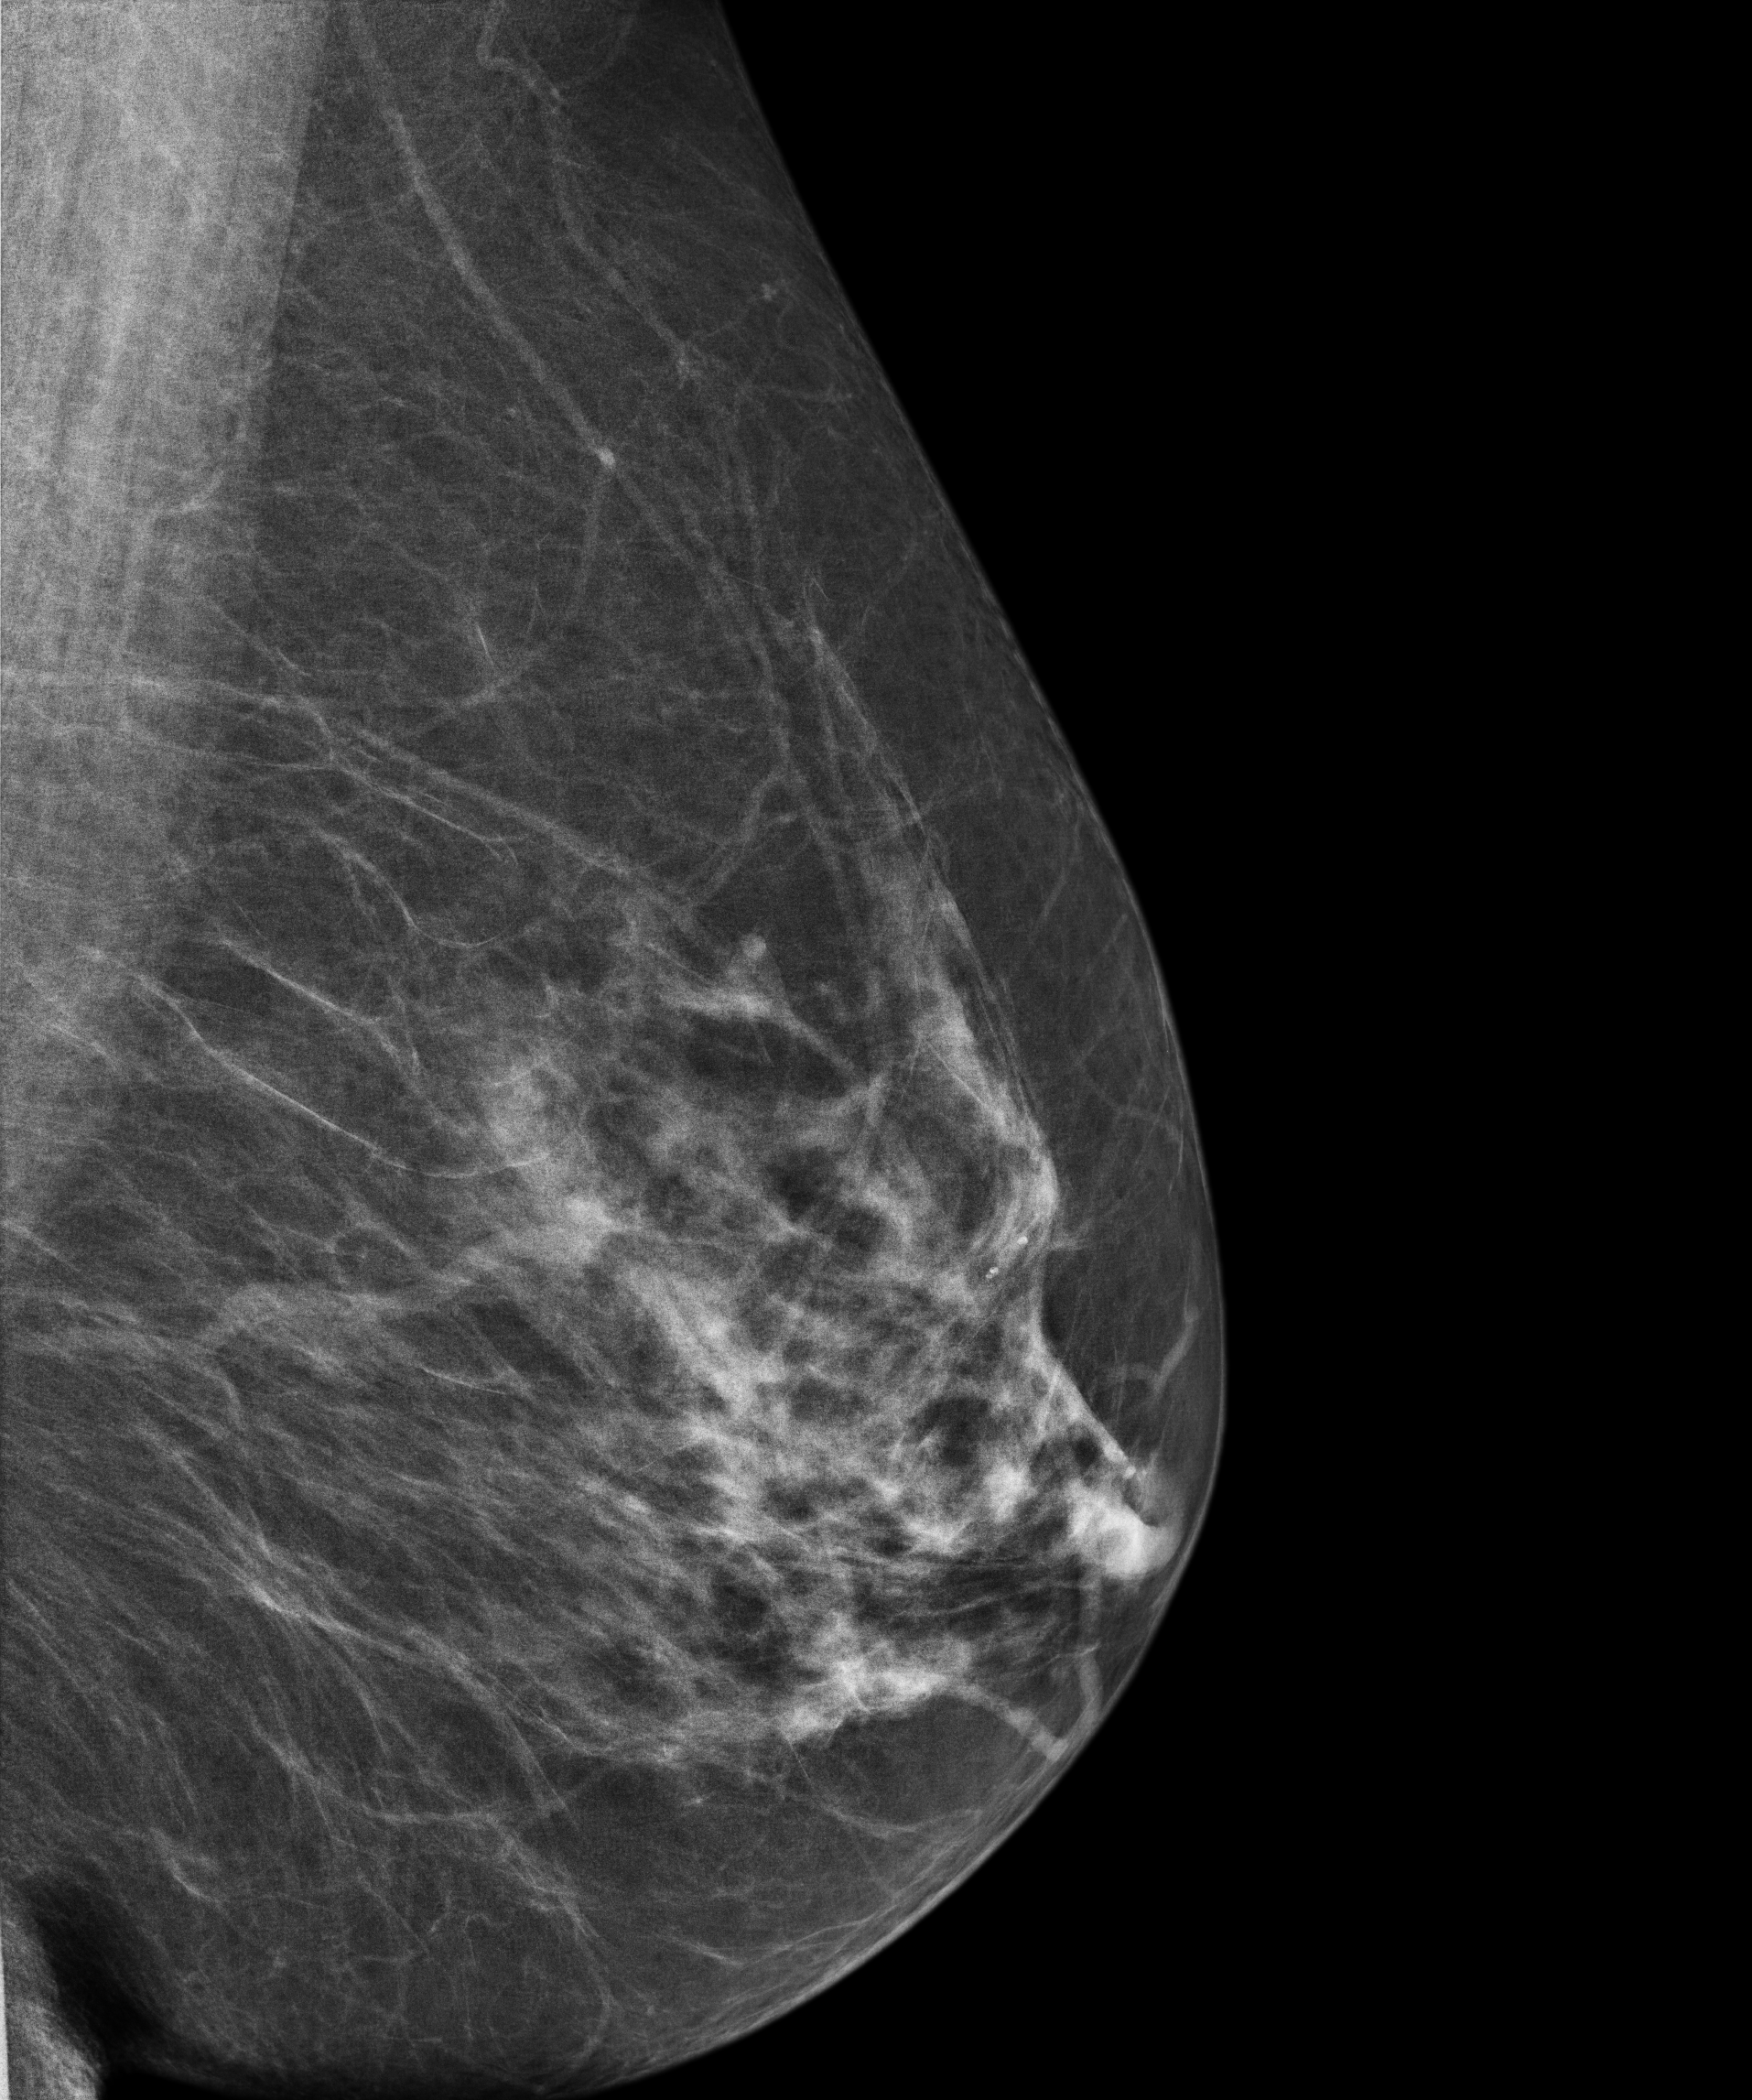
Left-breast mammogram, medio-lateral oblique. 61 y/o patient.
Contralateral breast — no documented abnormality on this side.